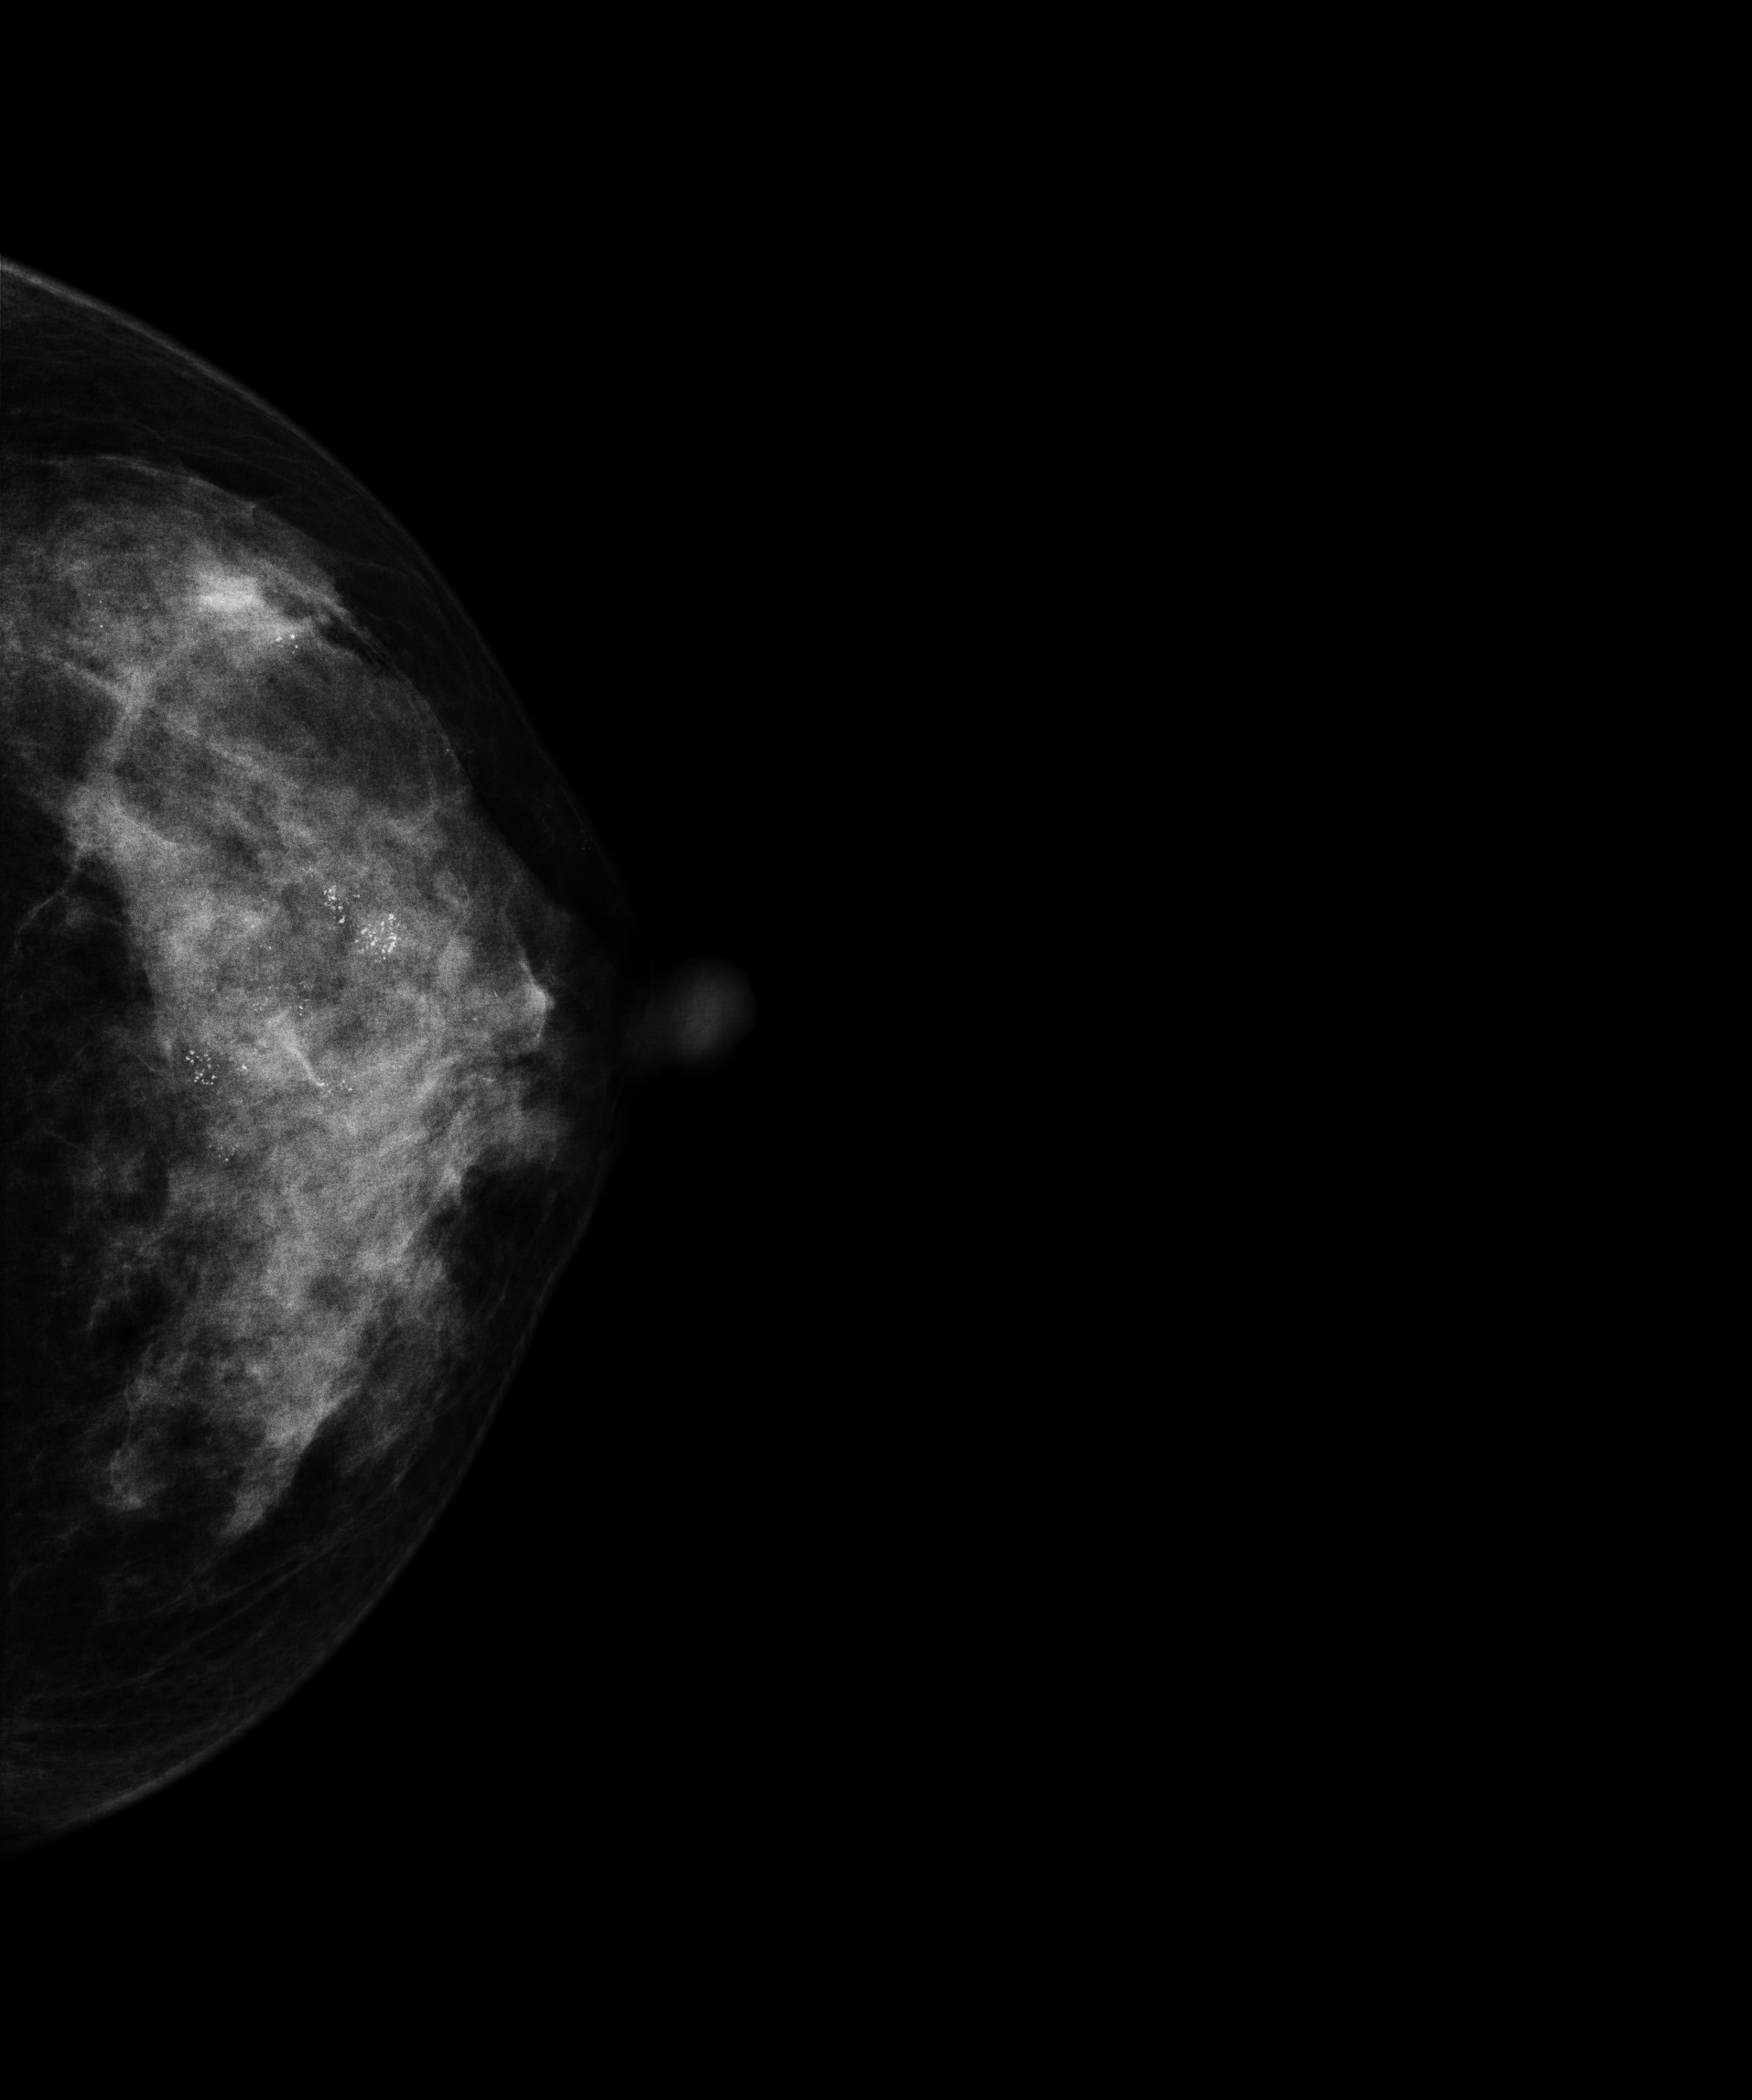
Left-breast mammogram, CC. Patient age 45.
This breast has calcifications, histologically confirmed malignant.